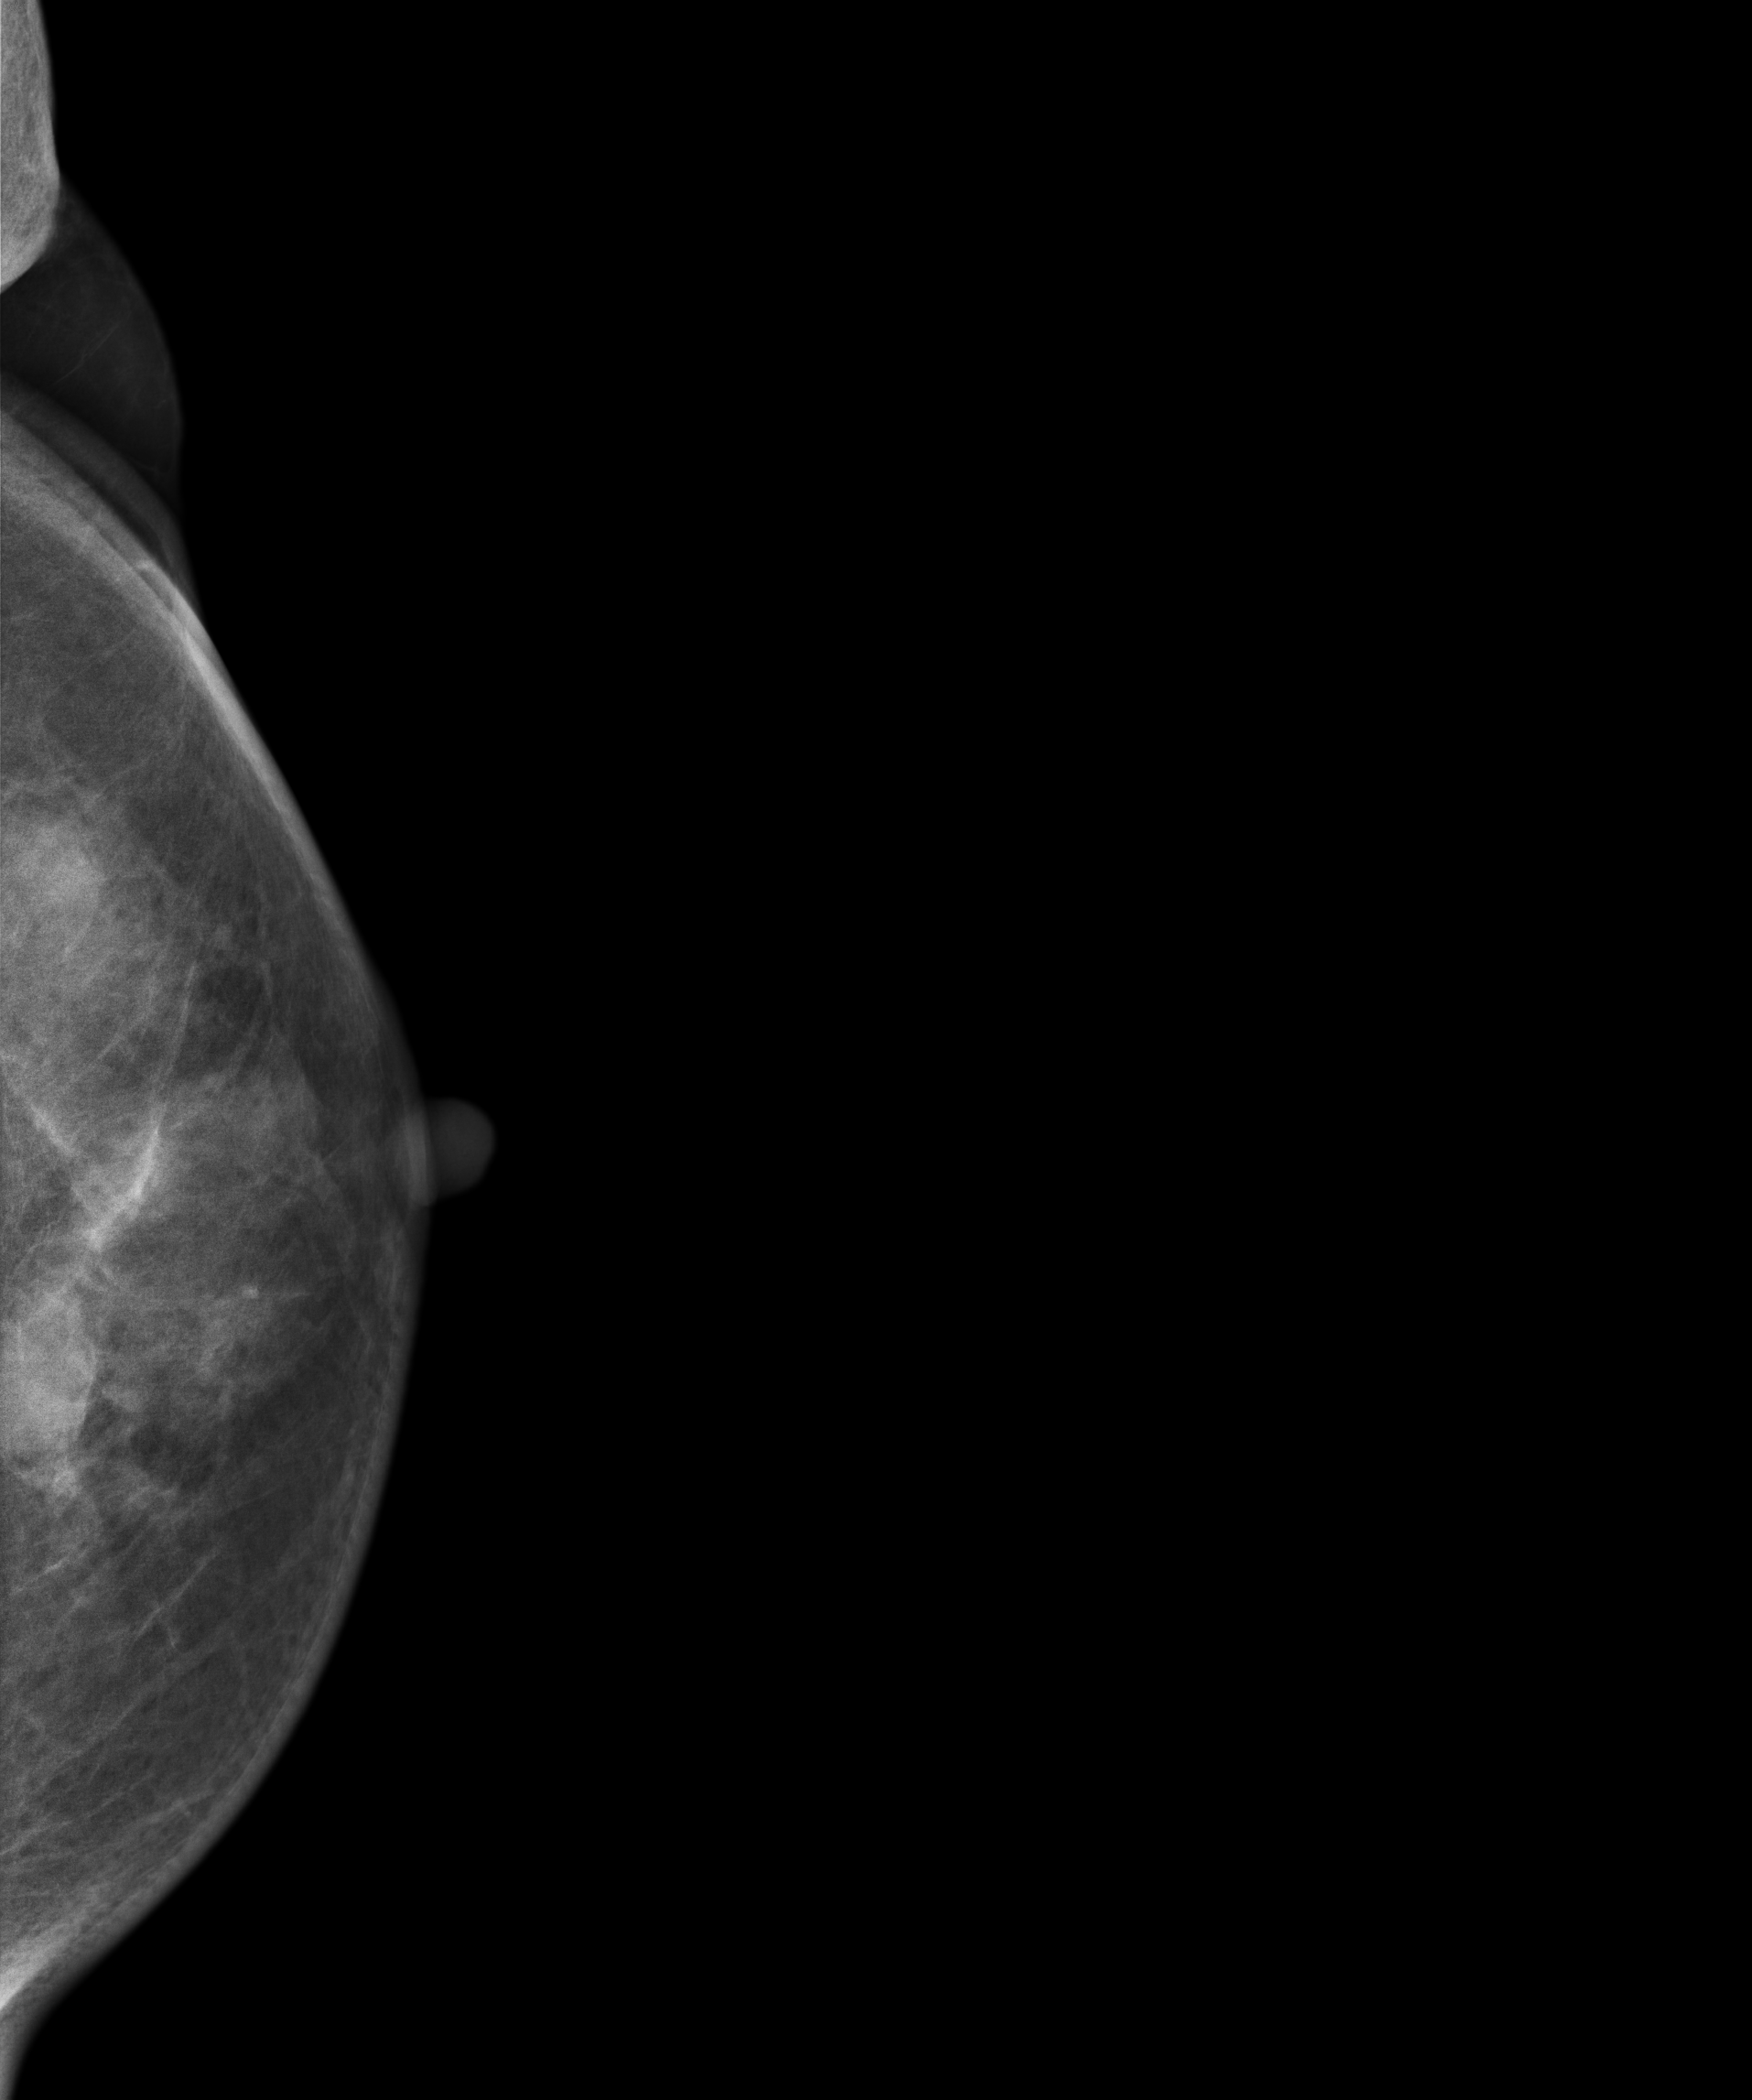
Mammogram, left breast, cranio-caudal view. 35-year-old patient.
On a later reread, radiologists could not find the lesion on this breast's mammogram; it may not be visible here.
This breast has a mass, biopsy-proven benign.